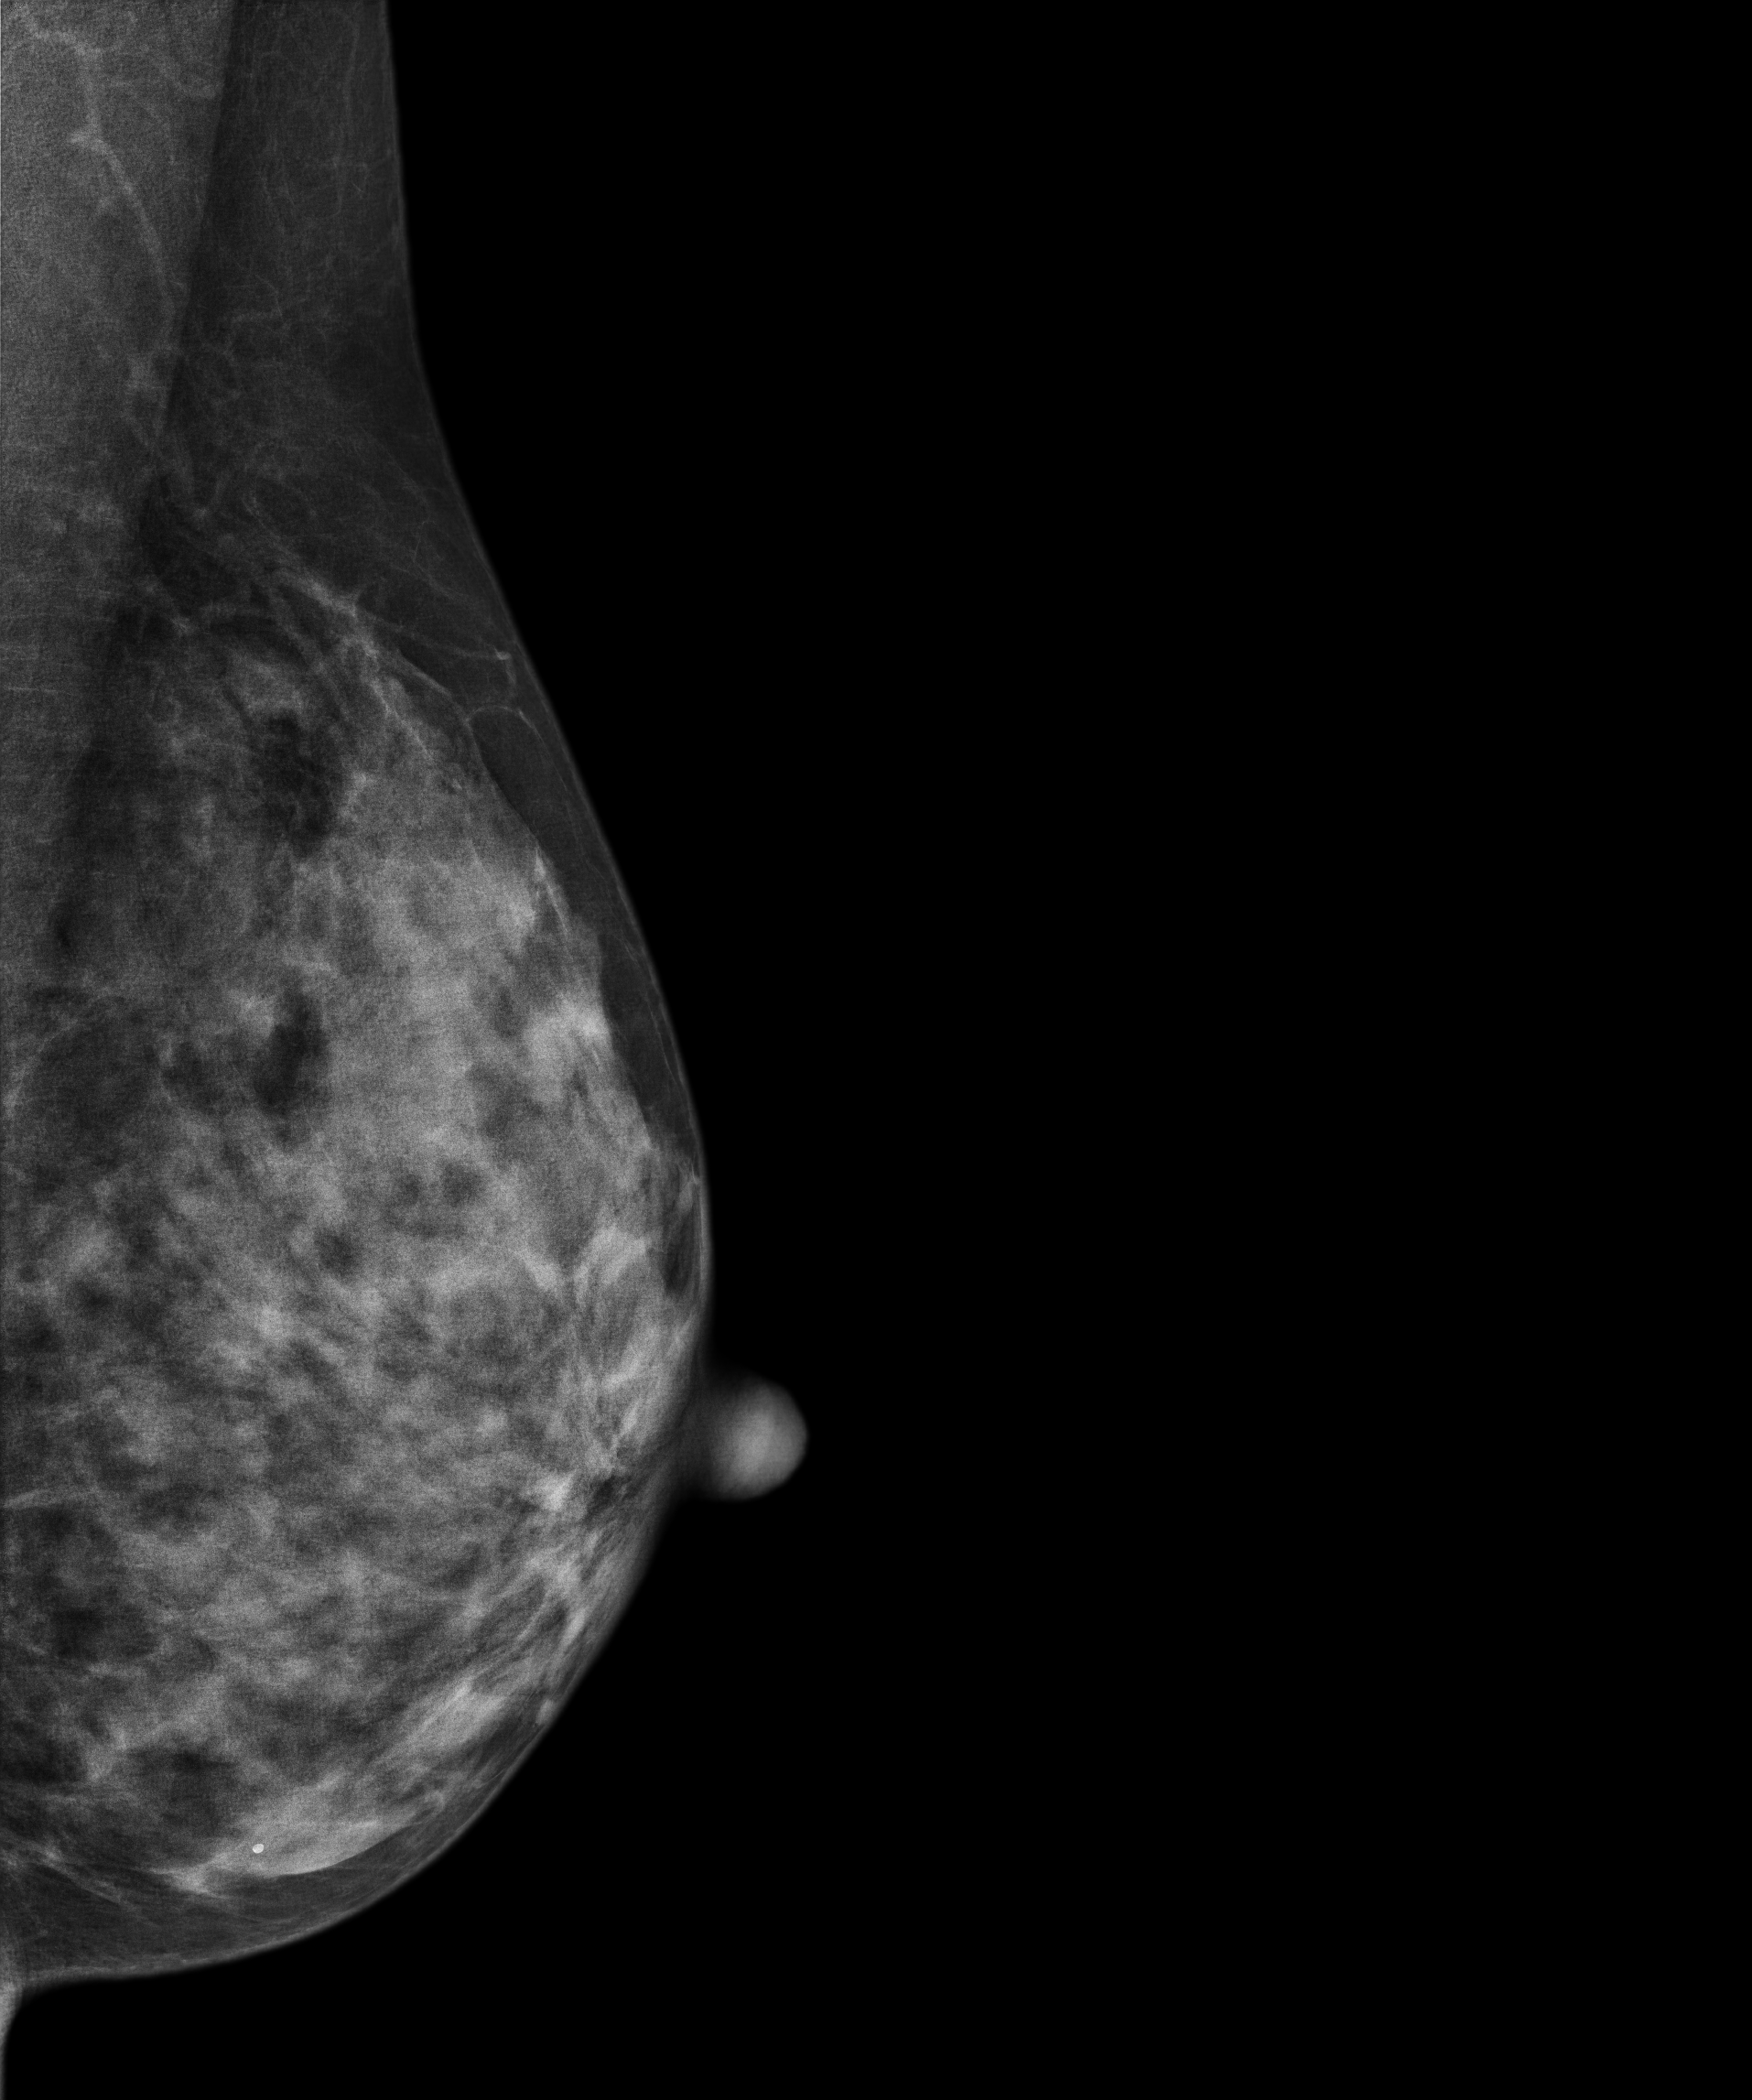
Digital mammography. Left breast, MLO projection. 46 y/o patient.
Contralateral breast — no documented abnormality on this side.